Mammogram, left breast, CC view. 37-year-old patient.
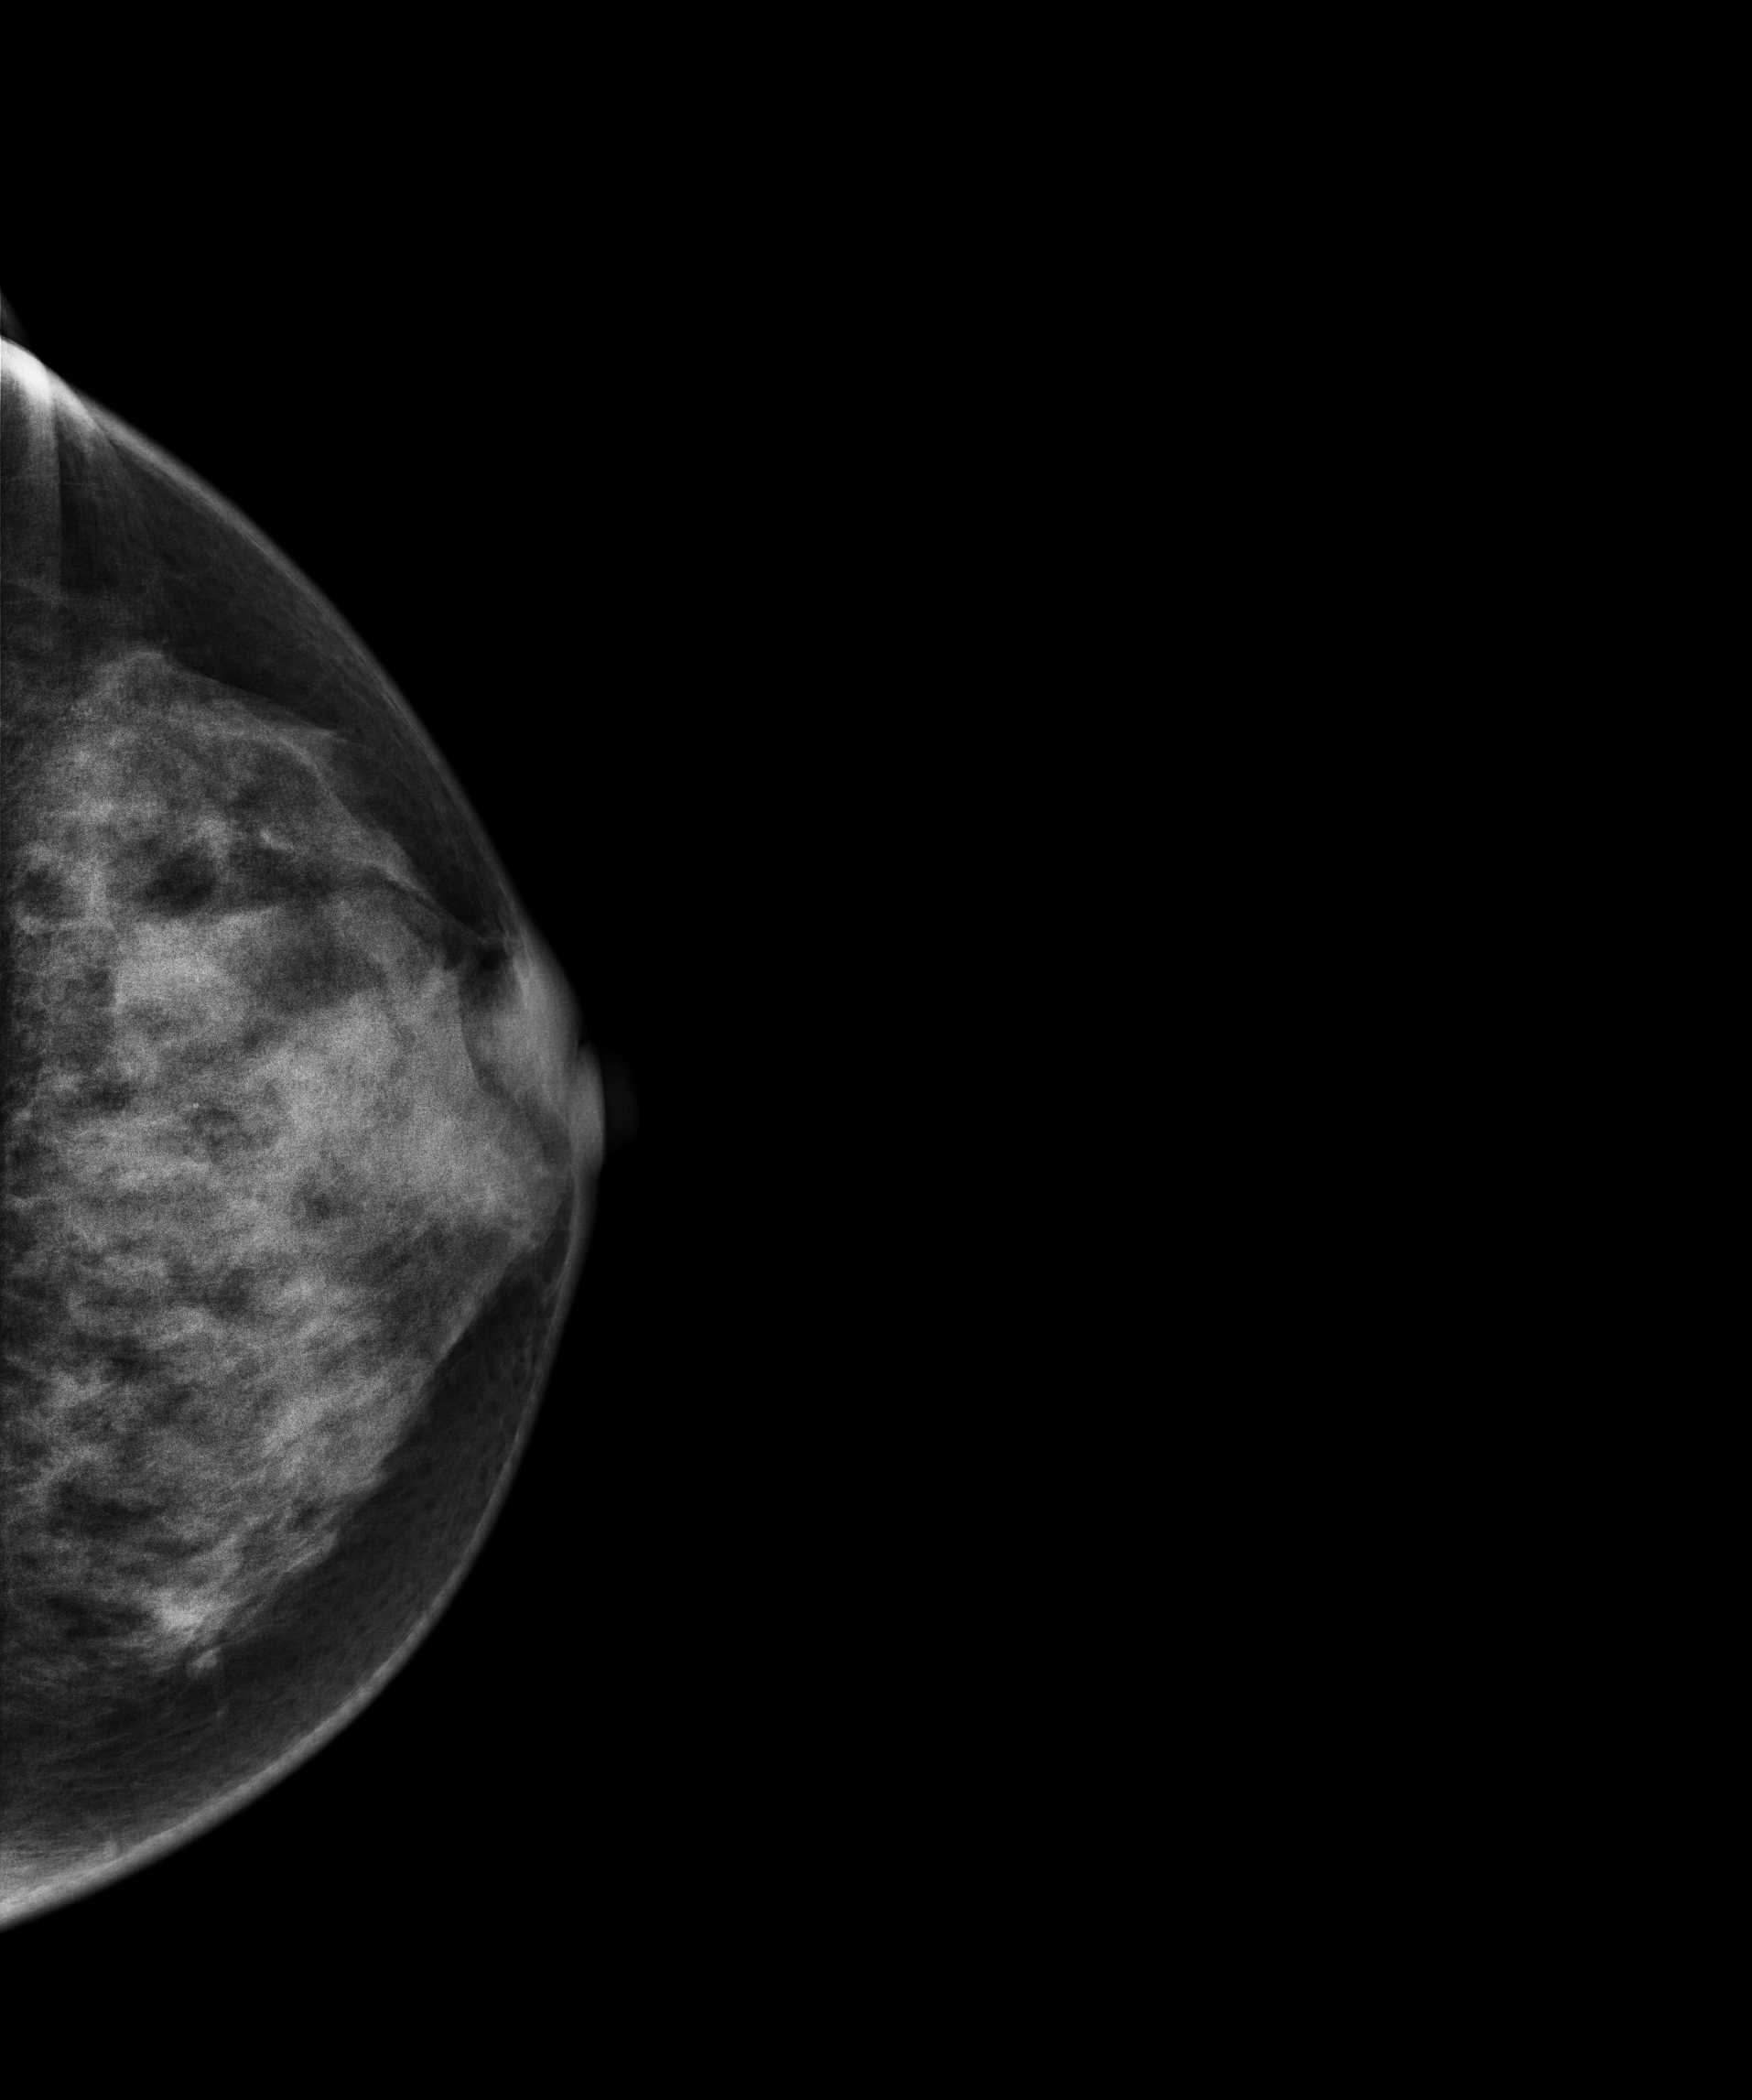
This breast has a mass, pathology-confirmed malignant. Molecular subtype: luminal B.